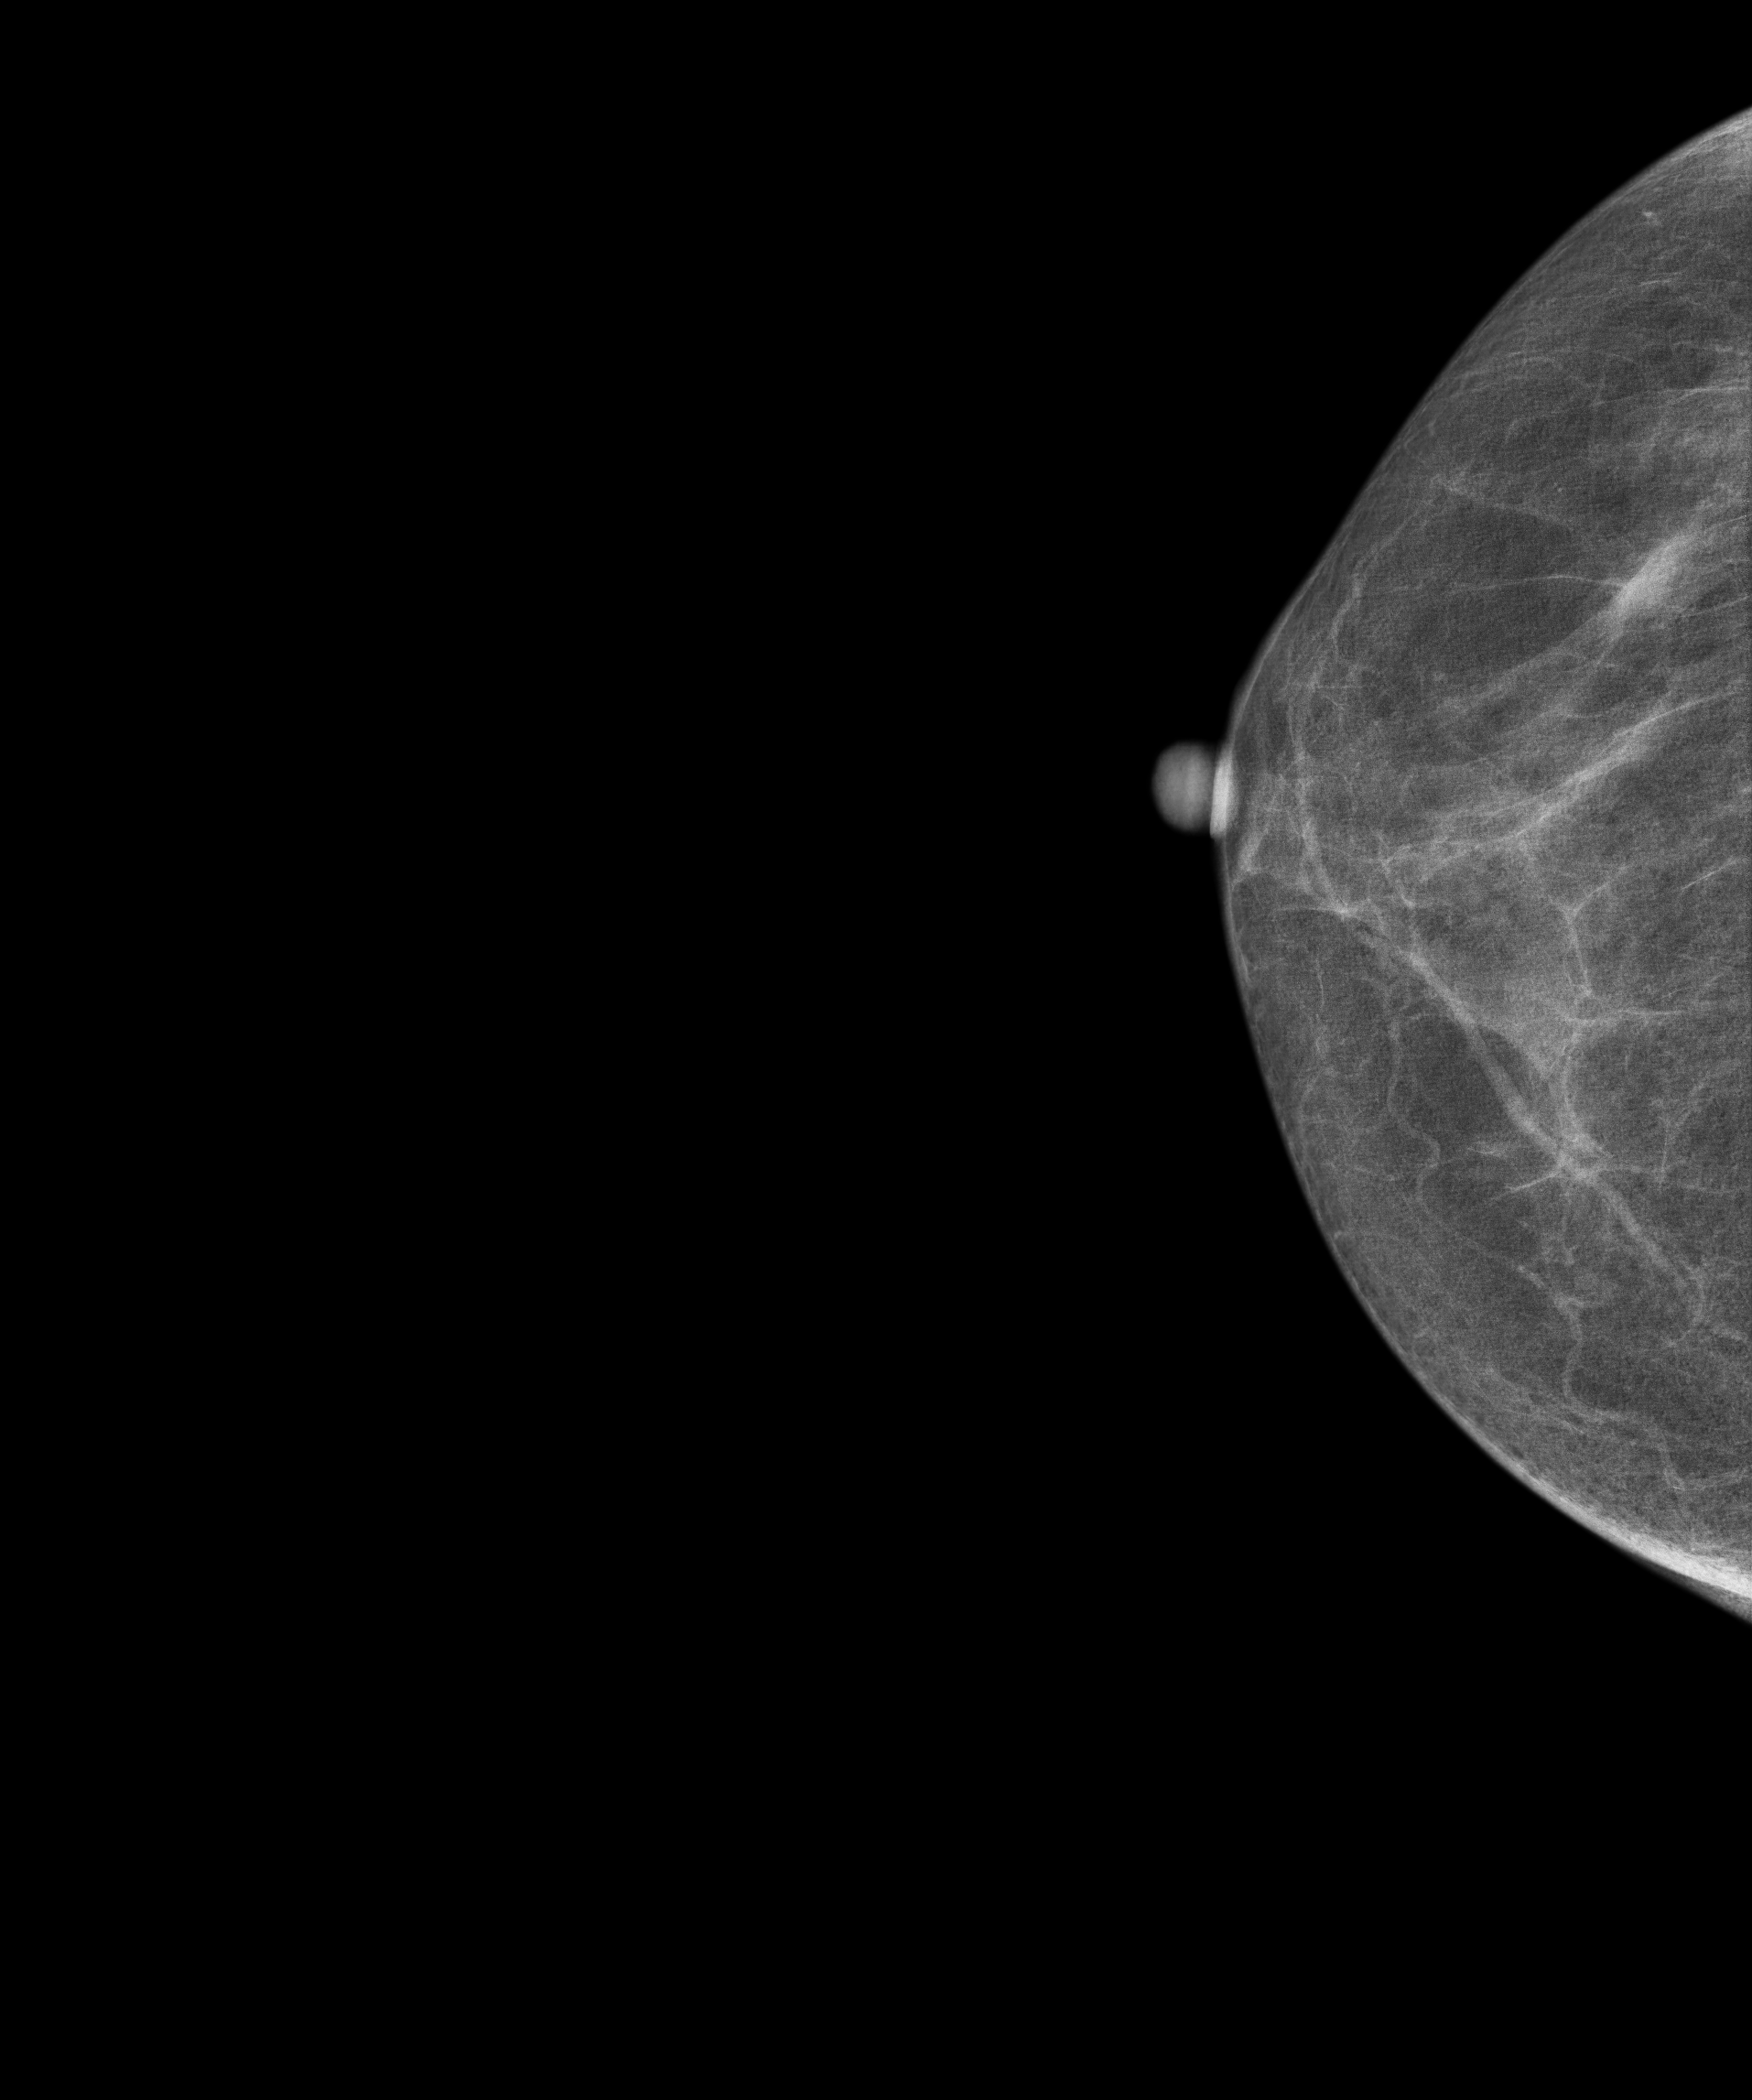
CC mammogram of the right breast. 75 y/o patient.
Contralateral breast — no documented abnormality on this side.